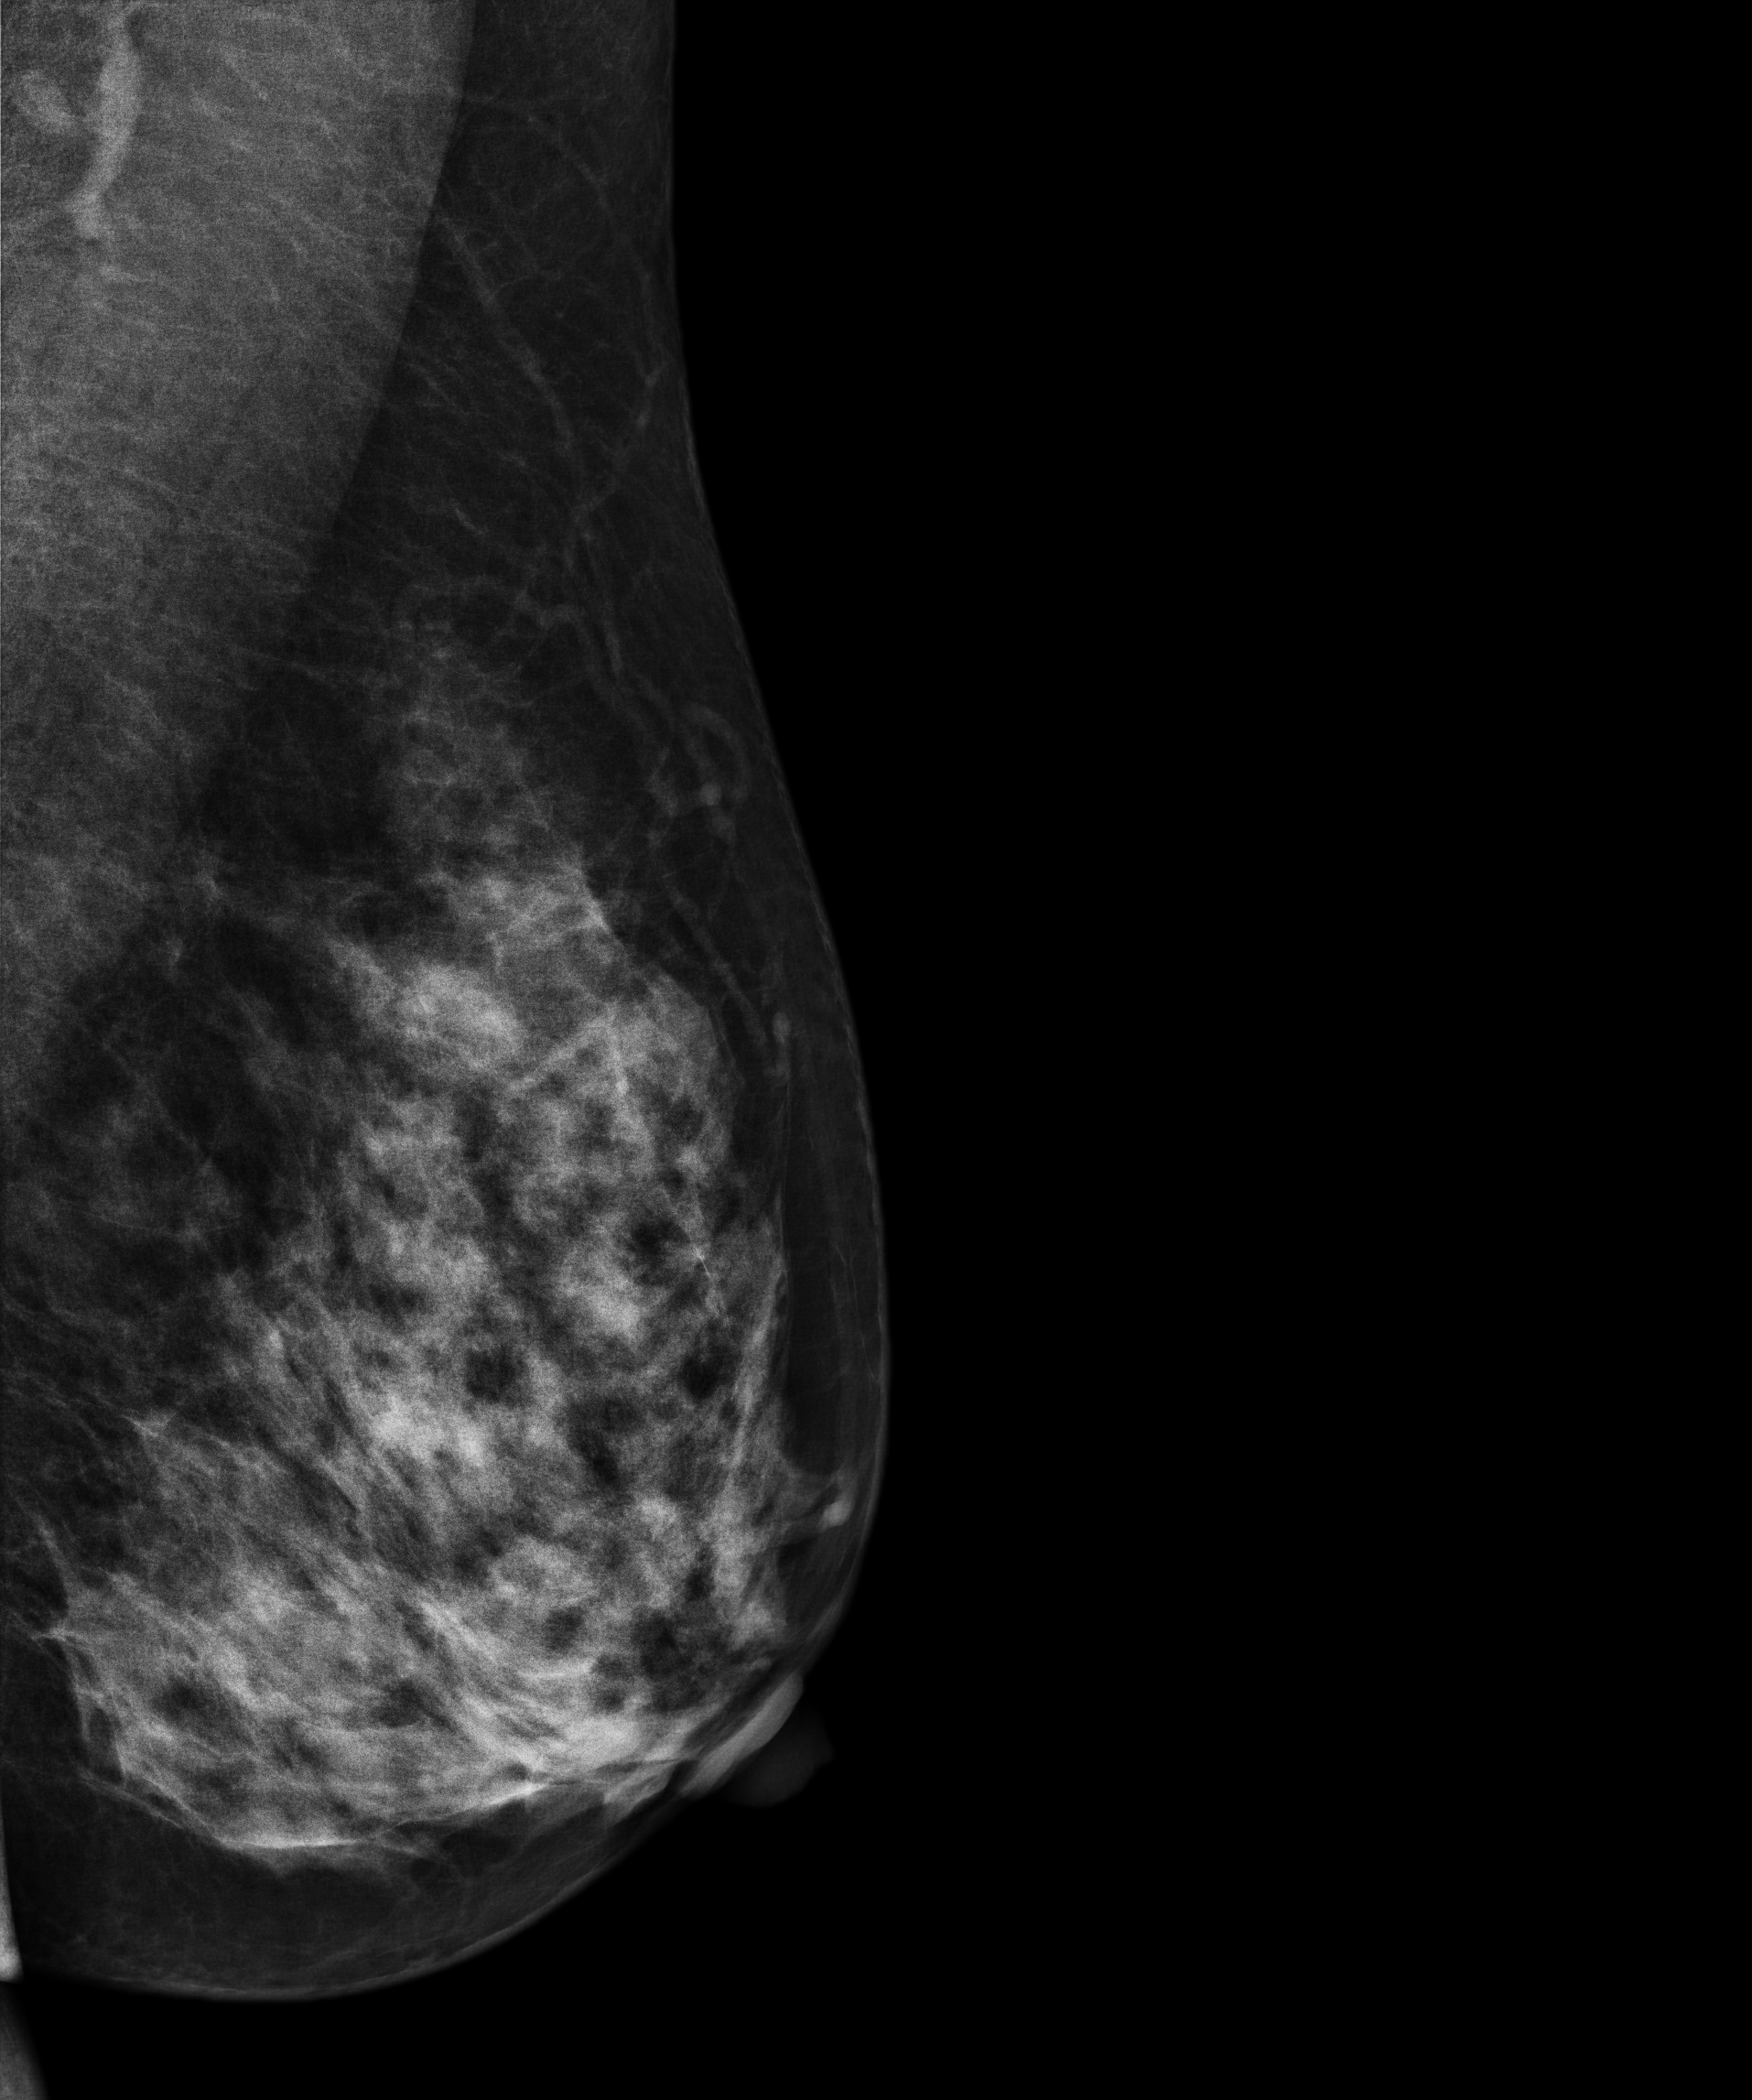
Mammogram — left medio-lateral oblique. 49 y/o patient.
Contralateral breast — no documented abnormality on this side.